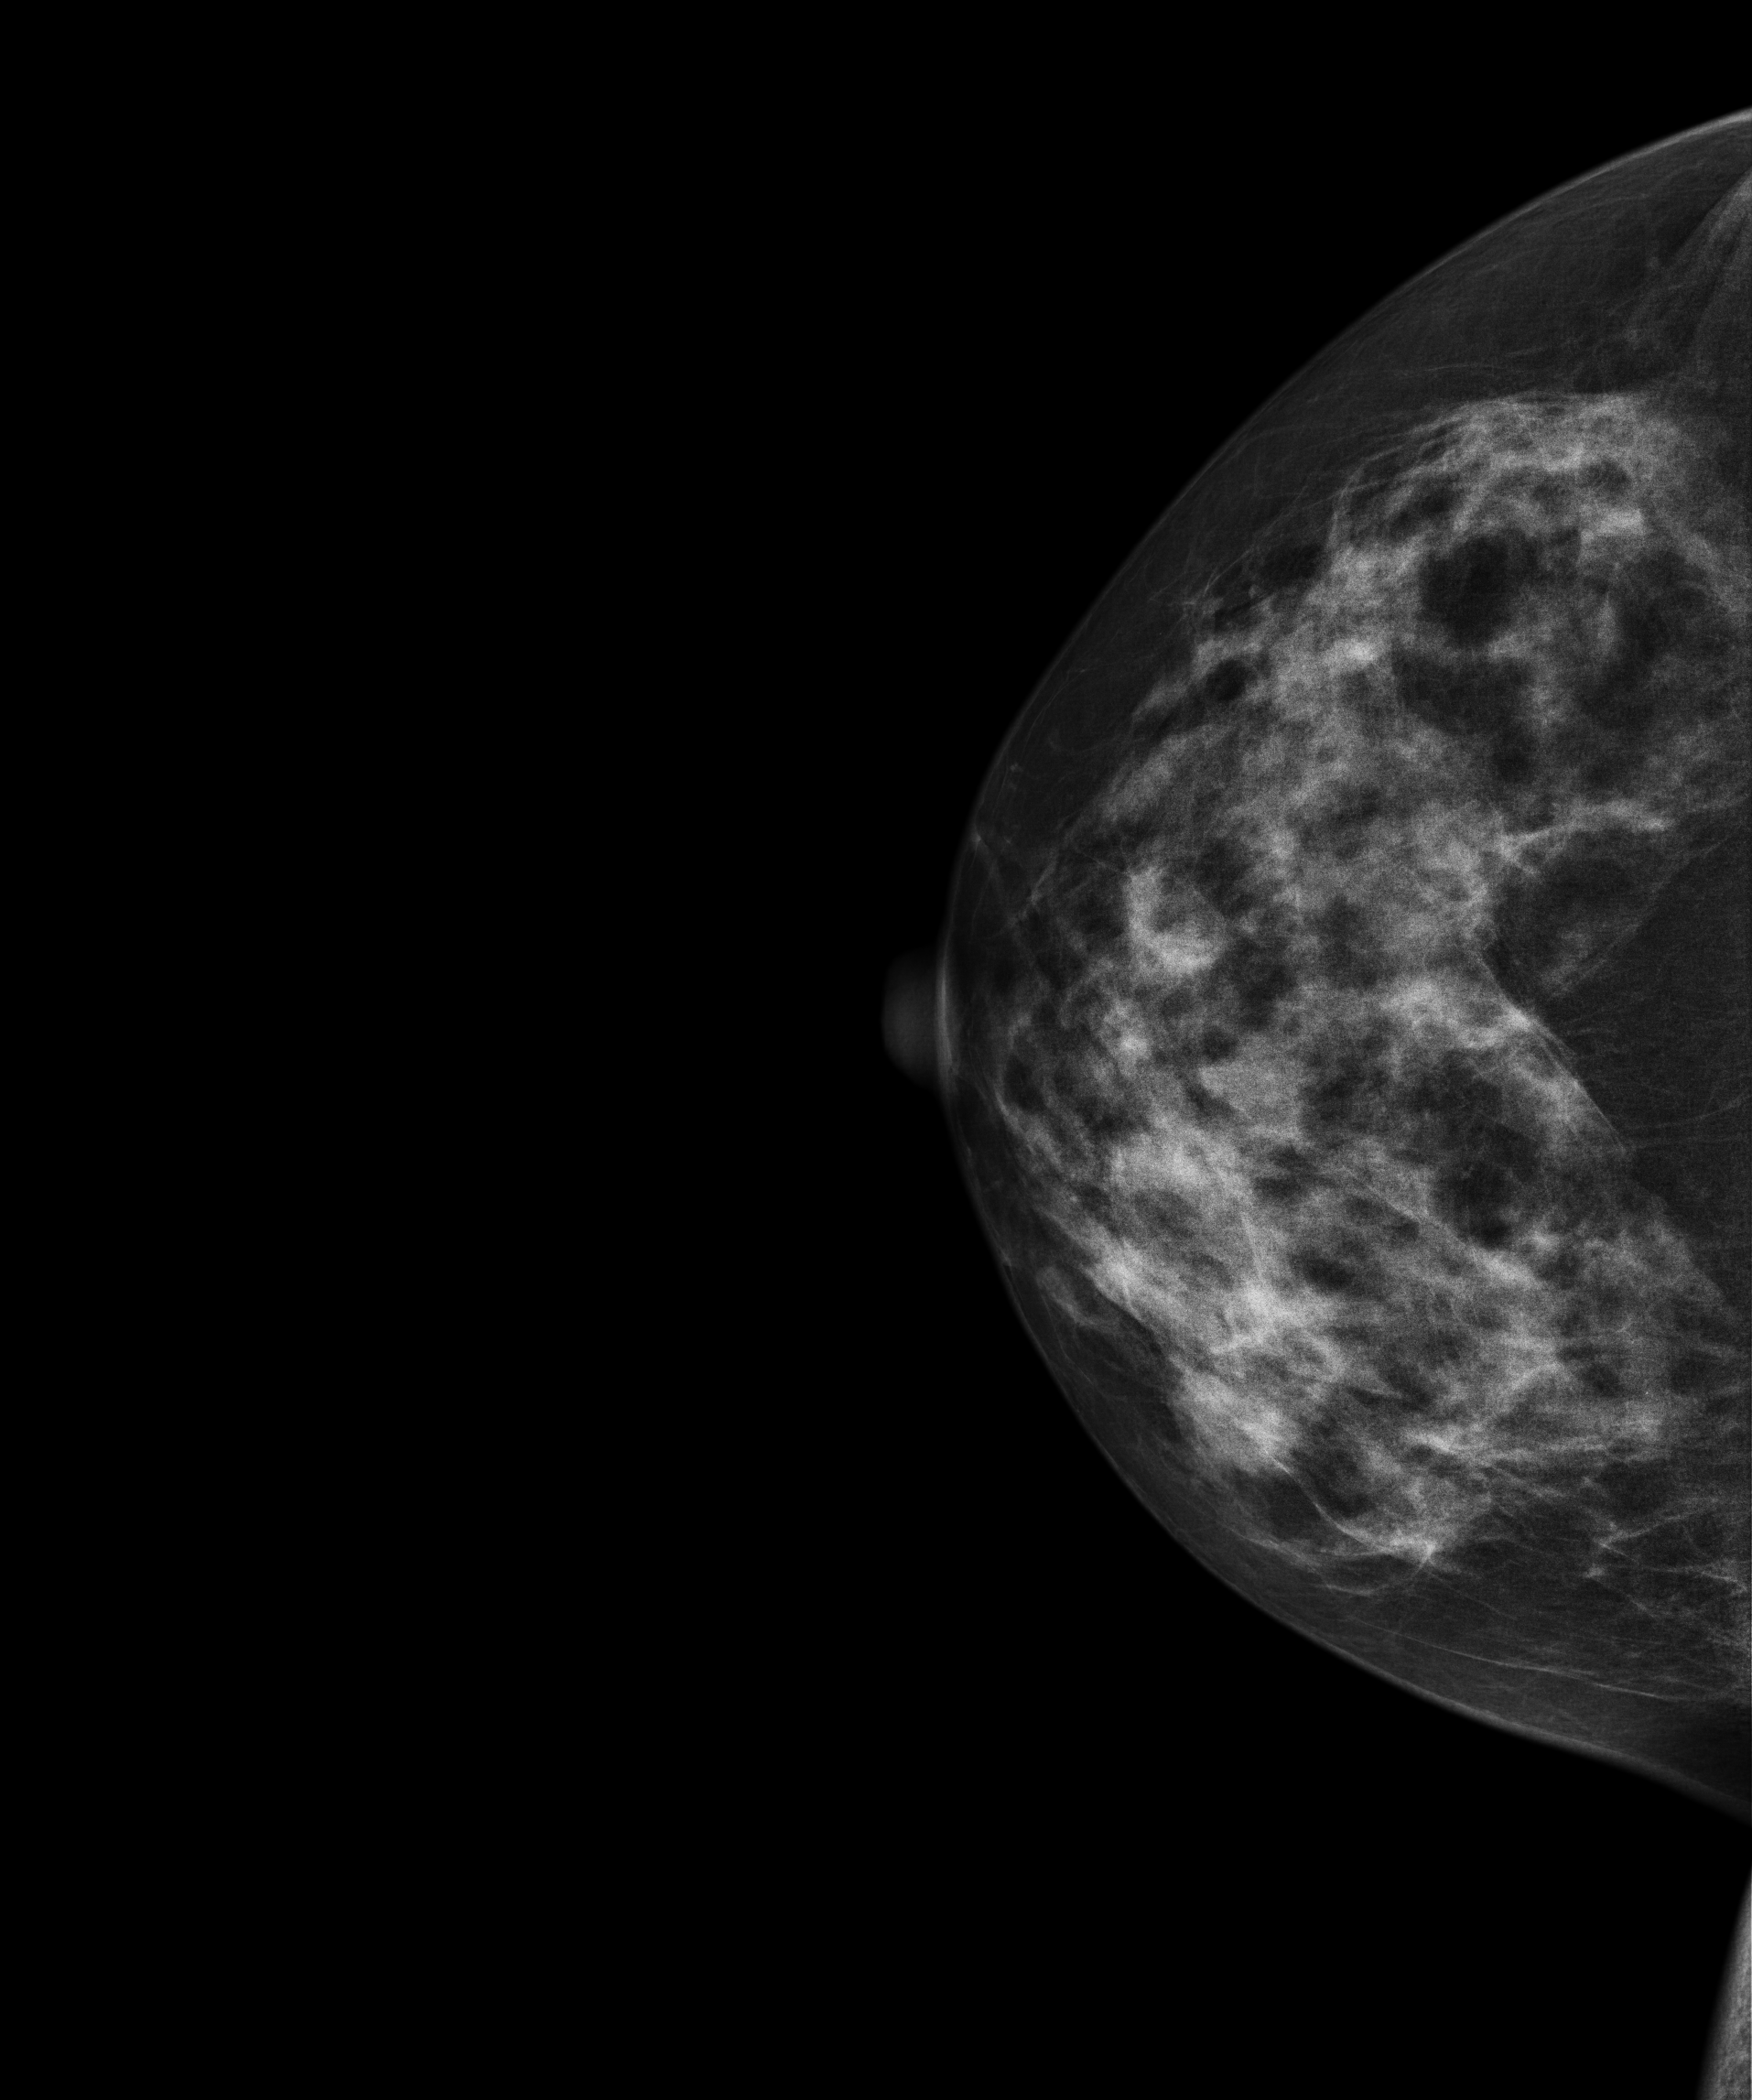
Digital mammography. Right breast, cranio-caudal projection. Patient age 57.
Contralateral breast — no documented abnormality on this side.